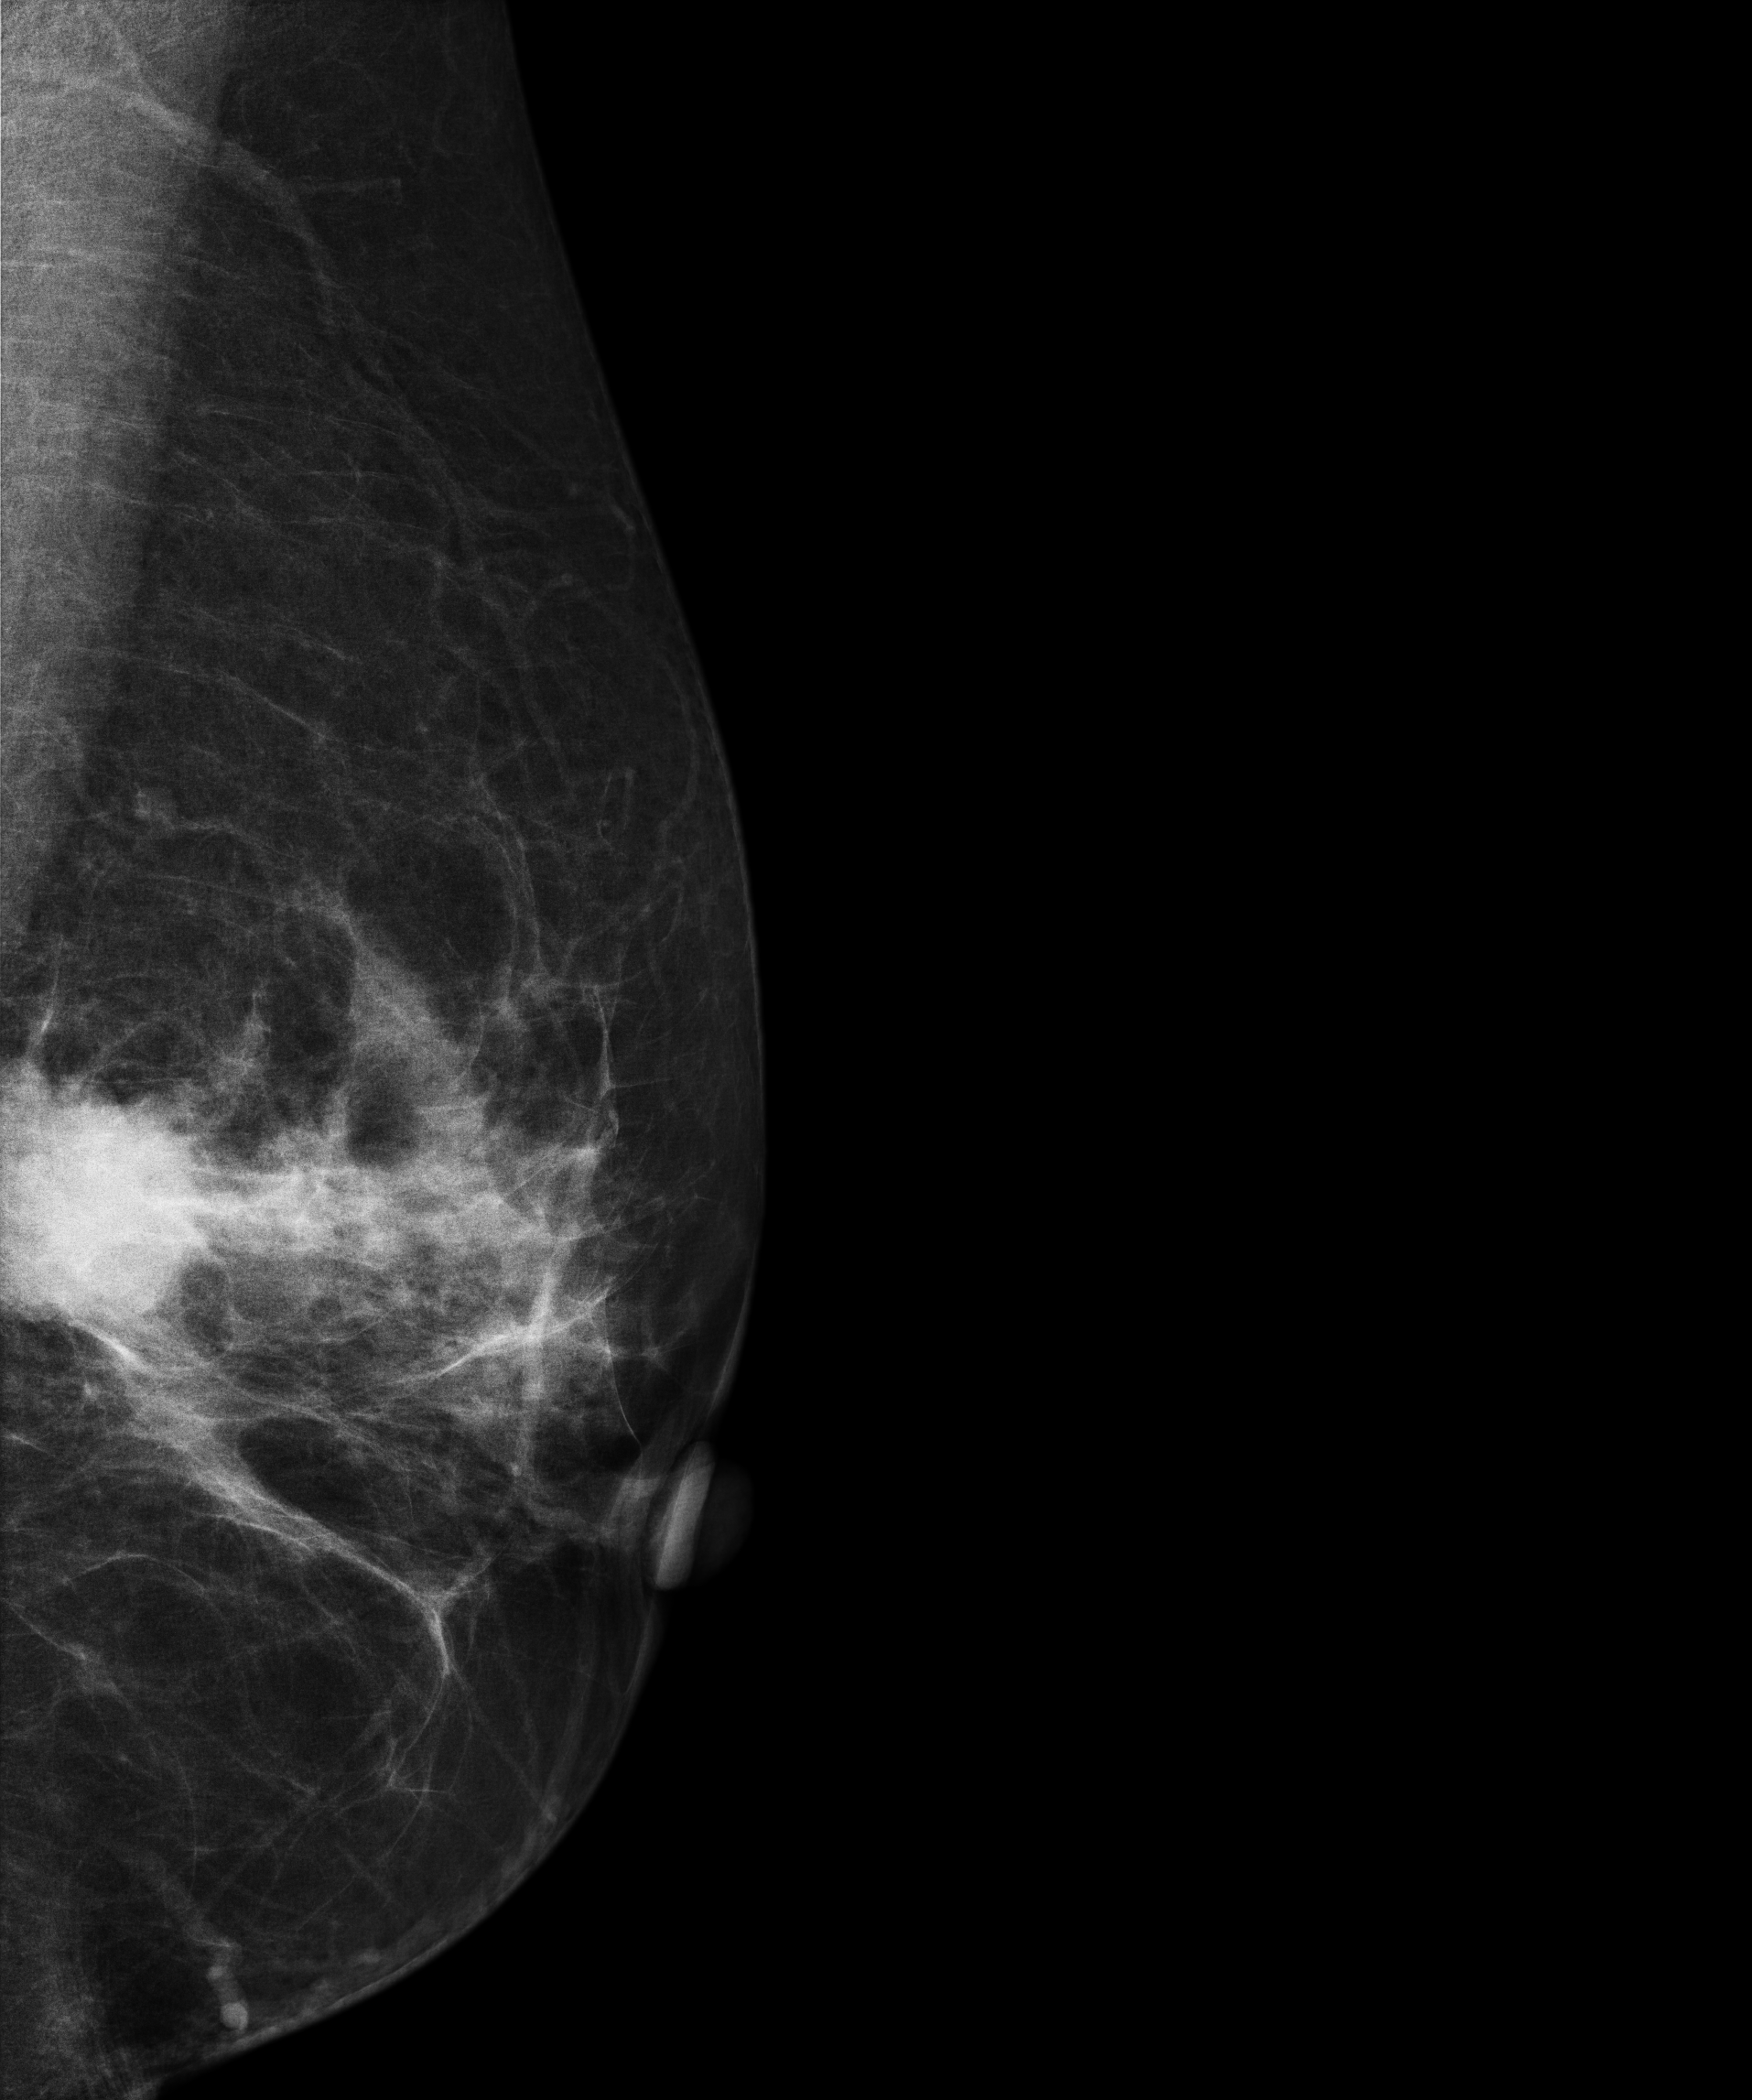
Medio-lateral oblique mammogram of the left breast. Patient age 62.
This breast has a mass, pathology-confirmed malignant. Molecular subtype: luminal B.